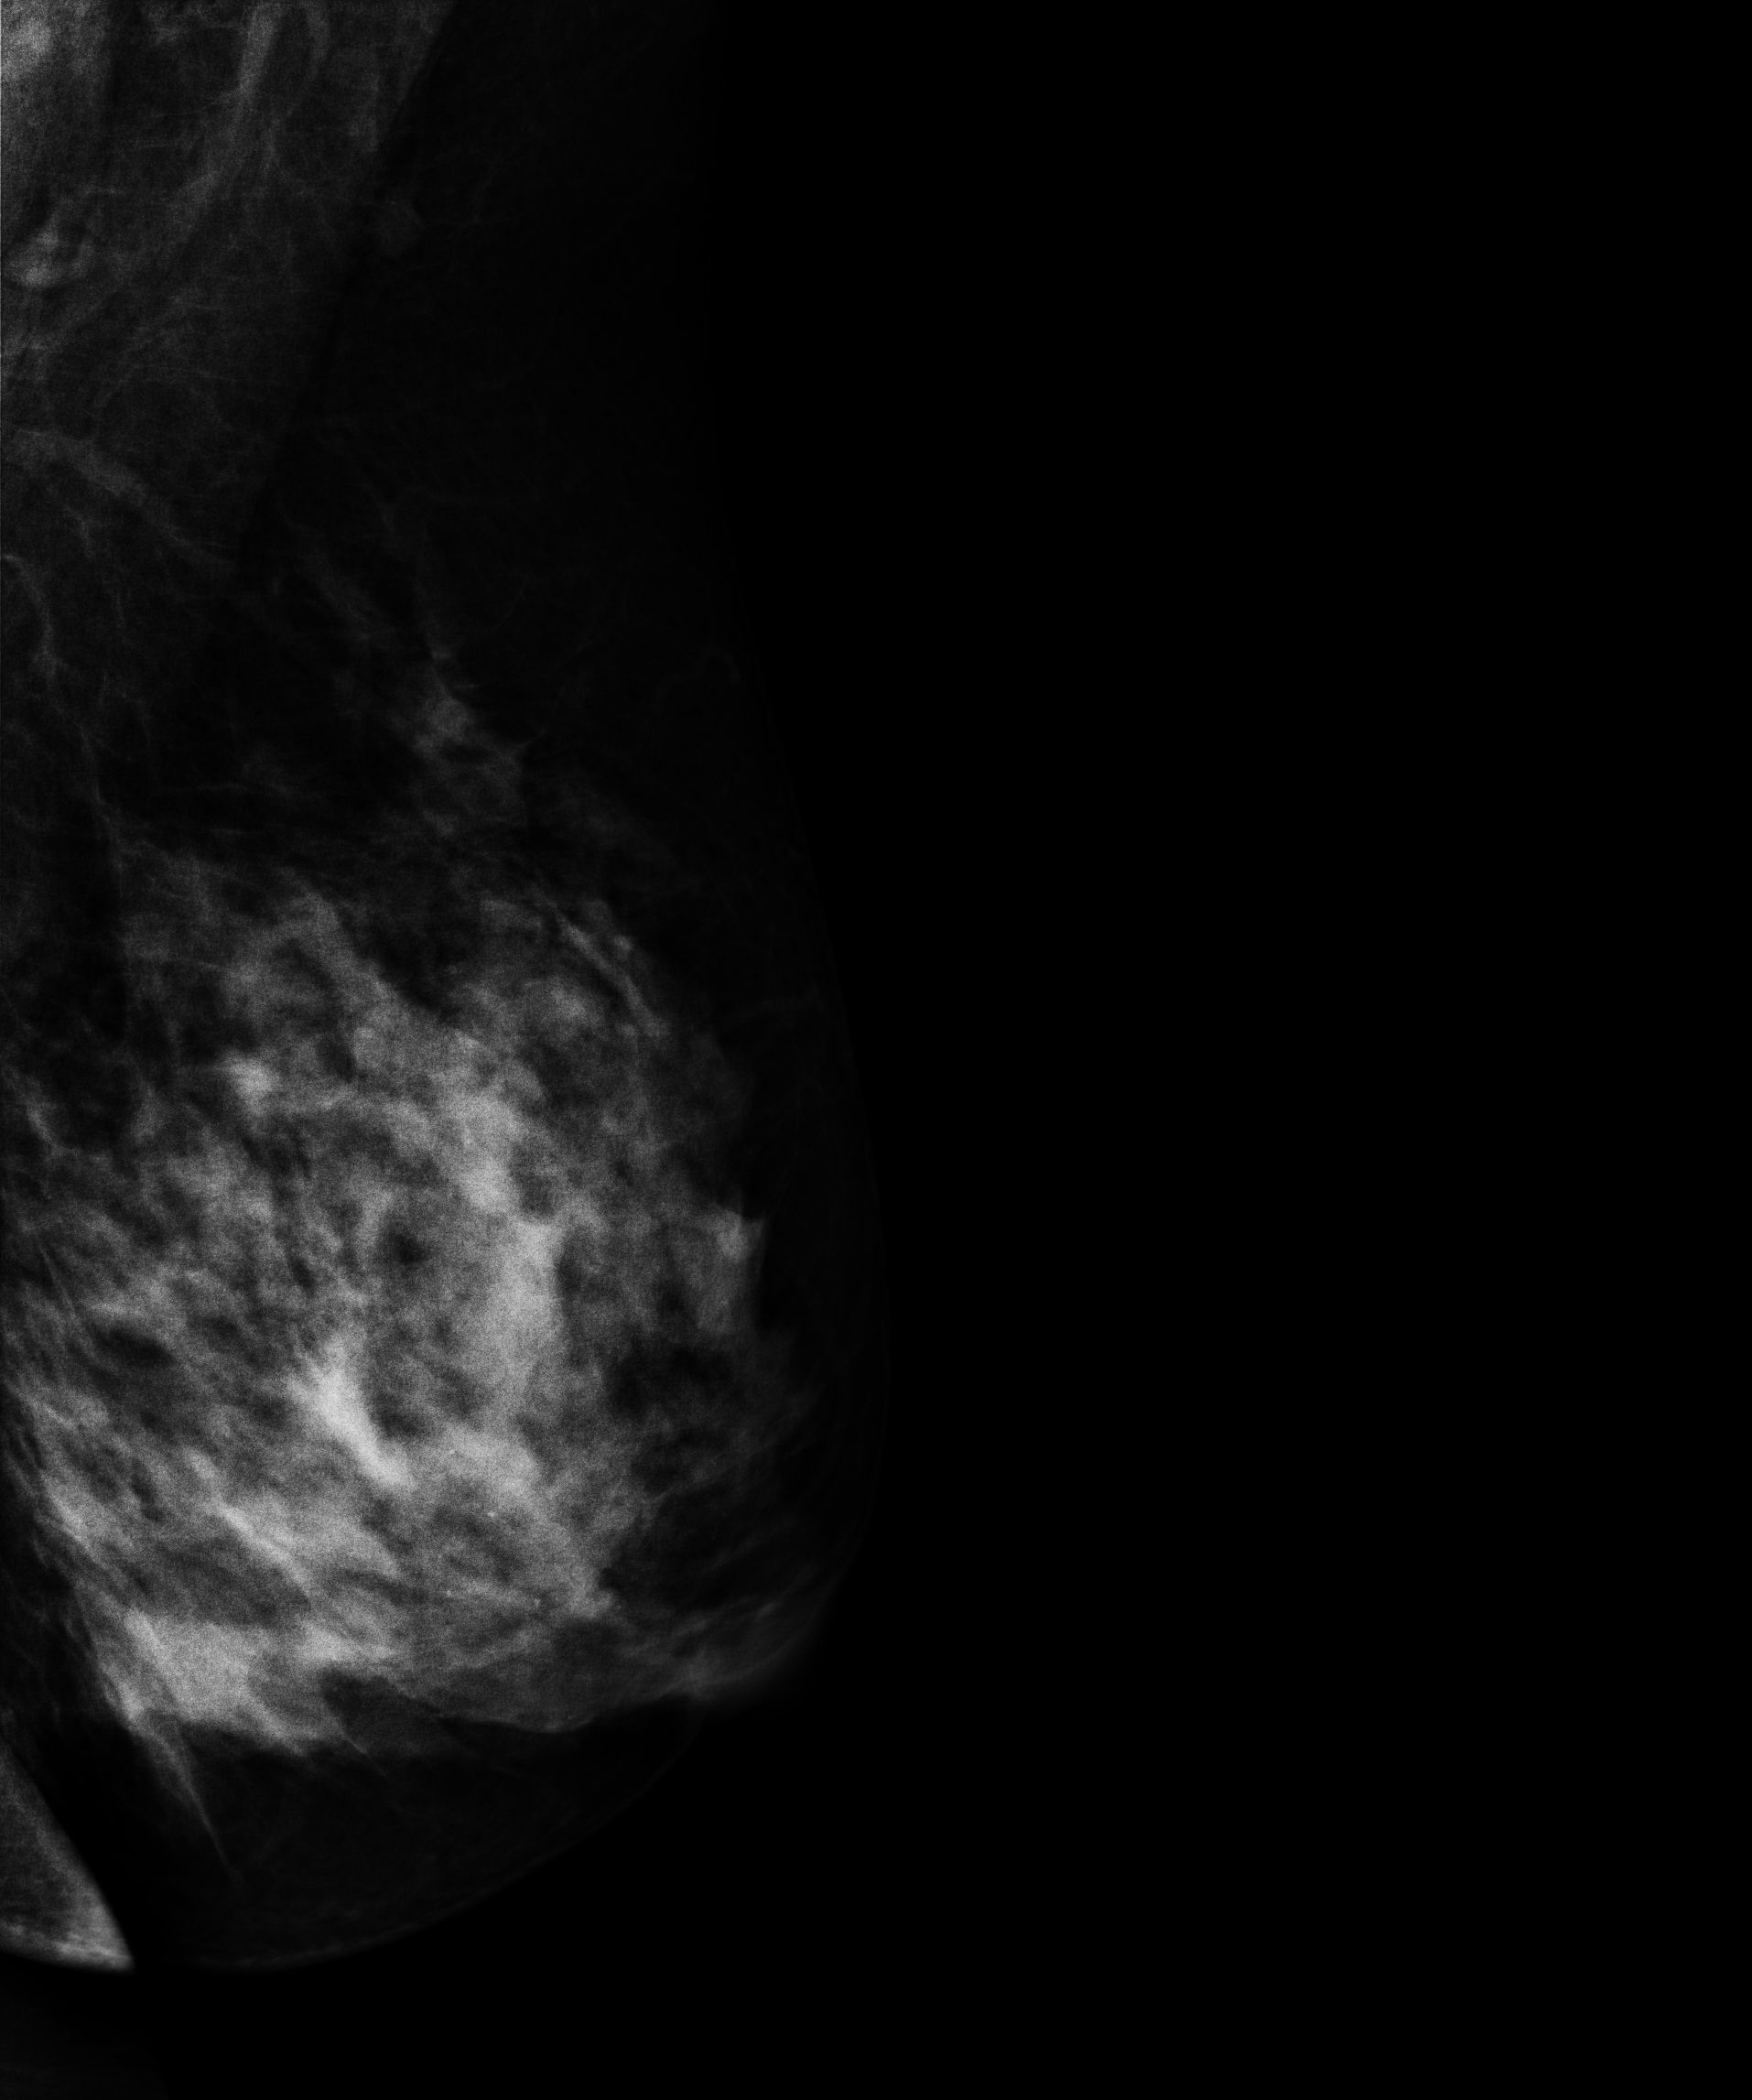
Right-breast mammogram, medio-lateral oblique. 47 y/o patient.
This breast has a mass and calcifications, biopsy-confirmed malignant. Molecular subtype: luminal B.